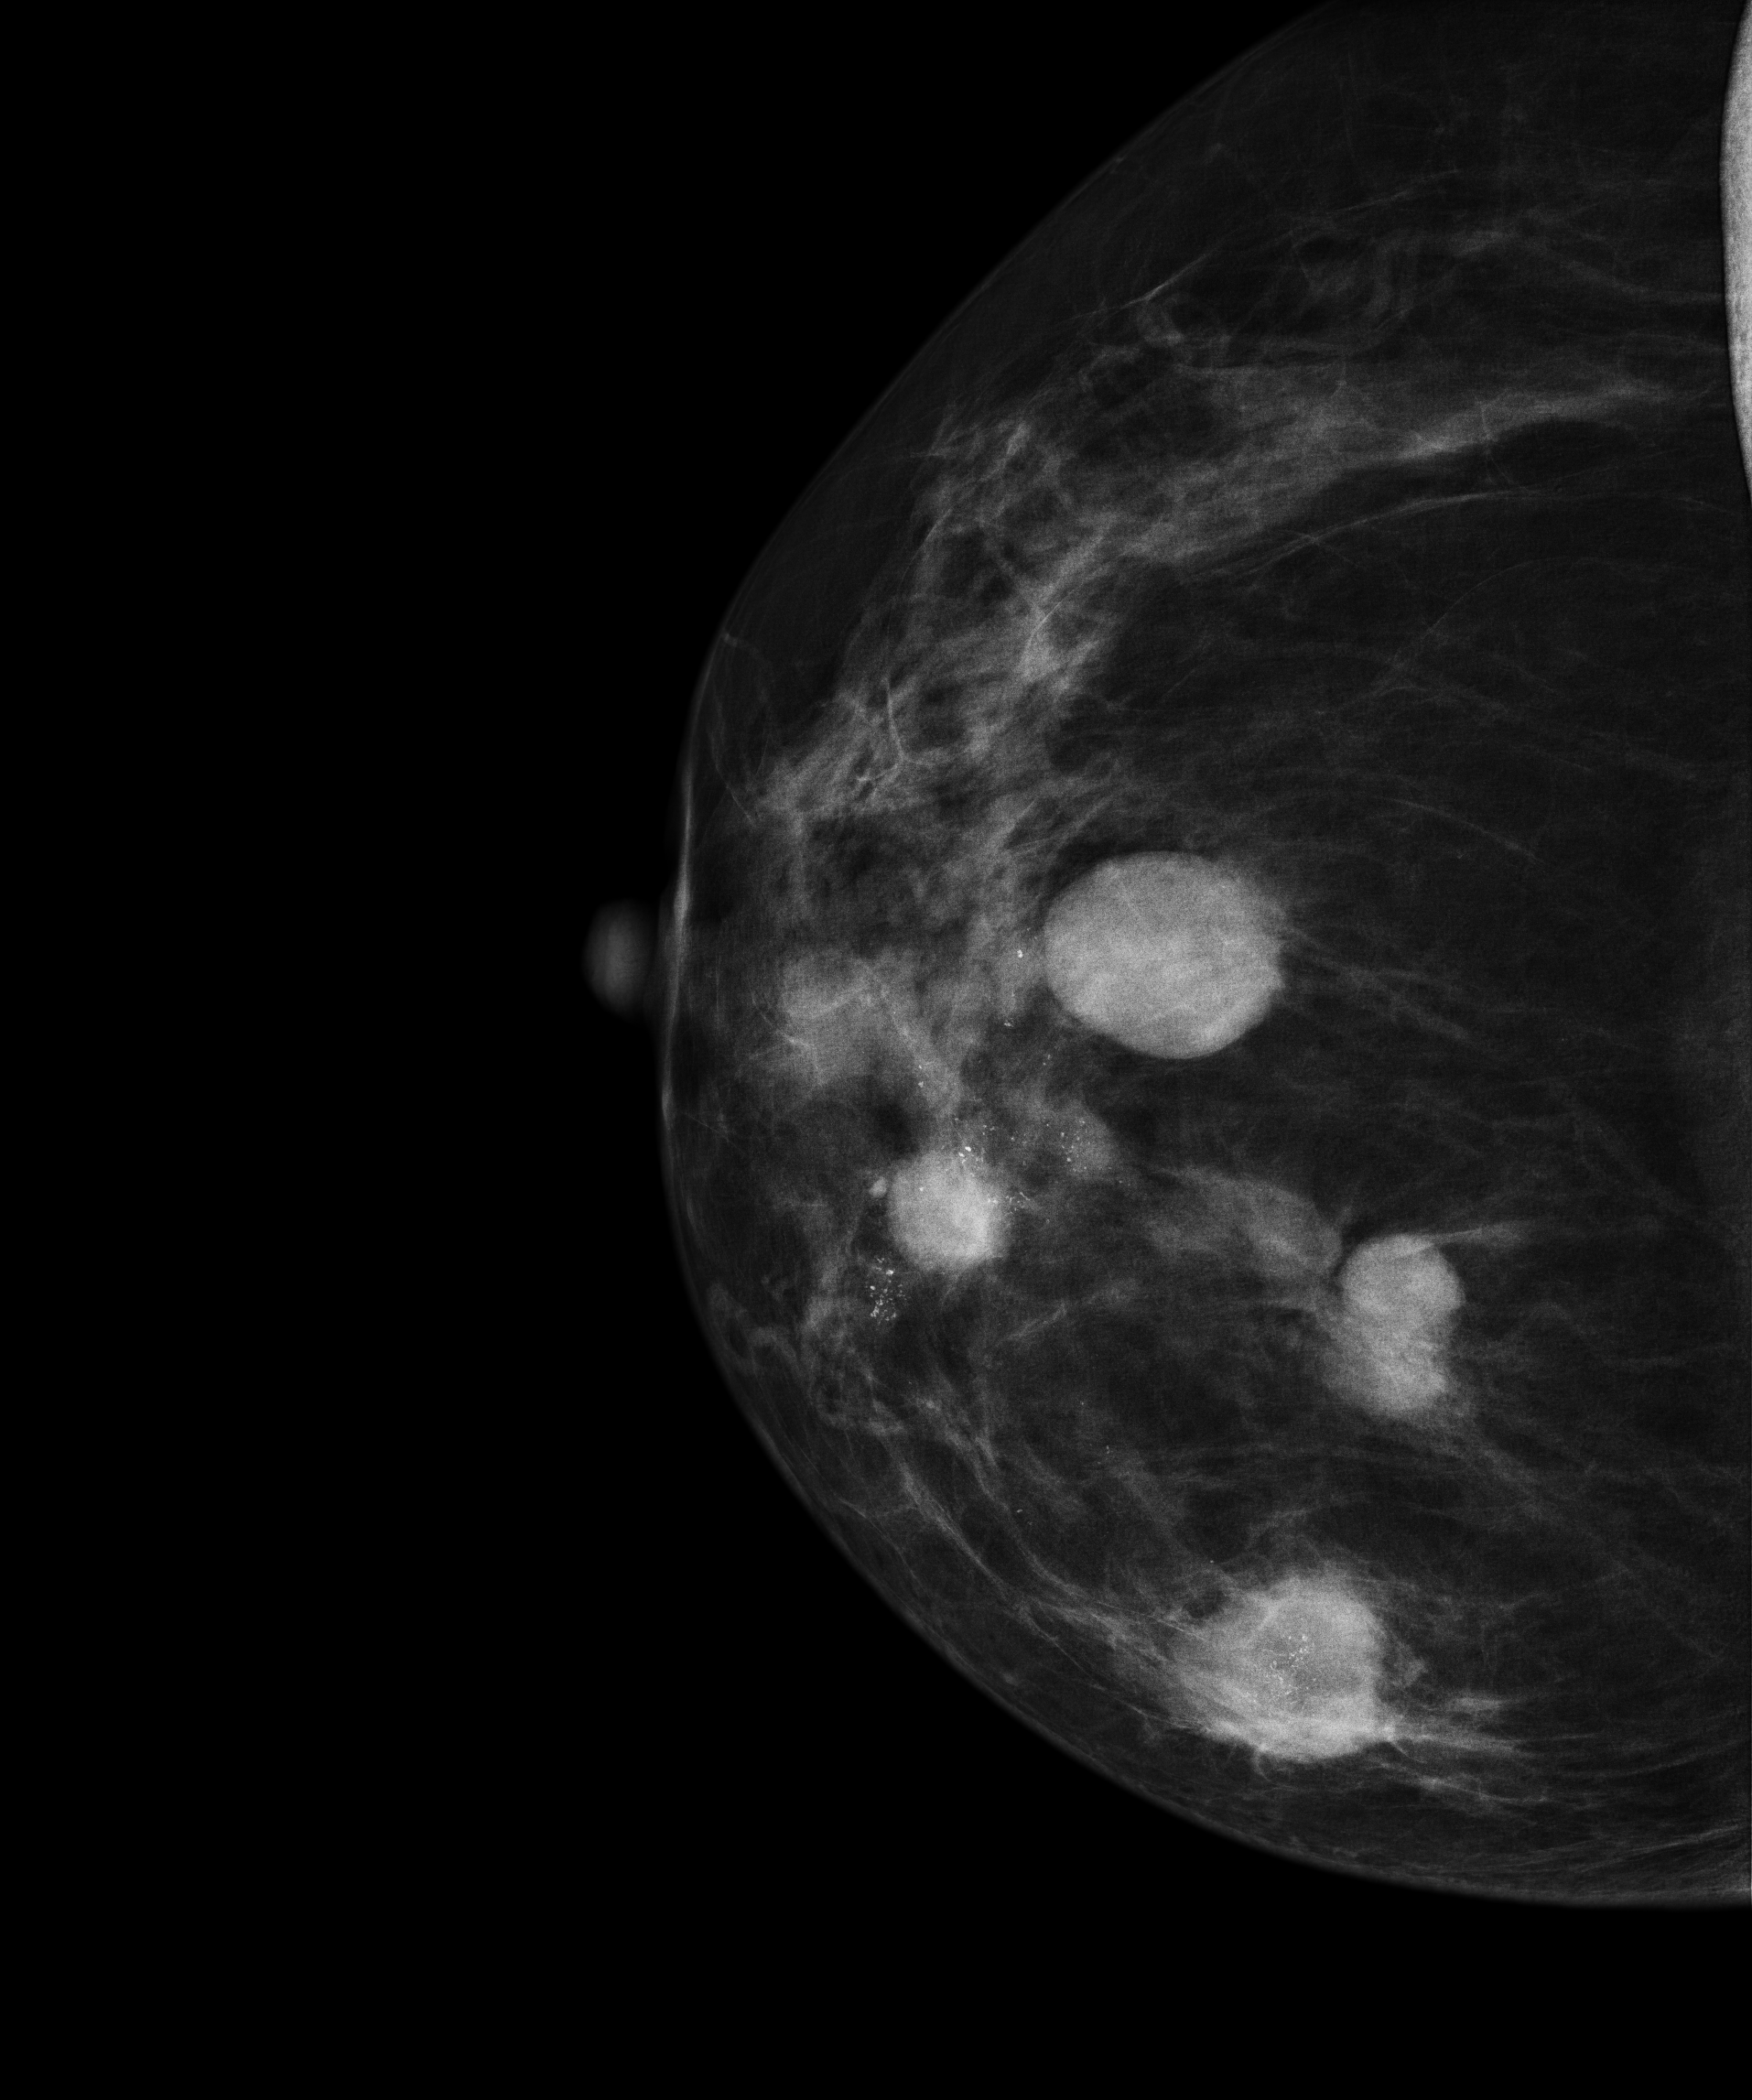
Digital mammography. Right breast, CC projection. 57 y/o patient.
This breast has a mass and calcifications, biopsy-proven malignant. Molecular subtype: luminal B.